Left-breast mammogram, CC. Patient age 44.
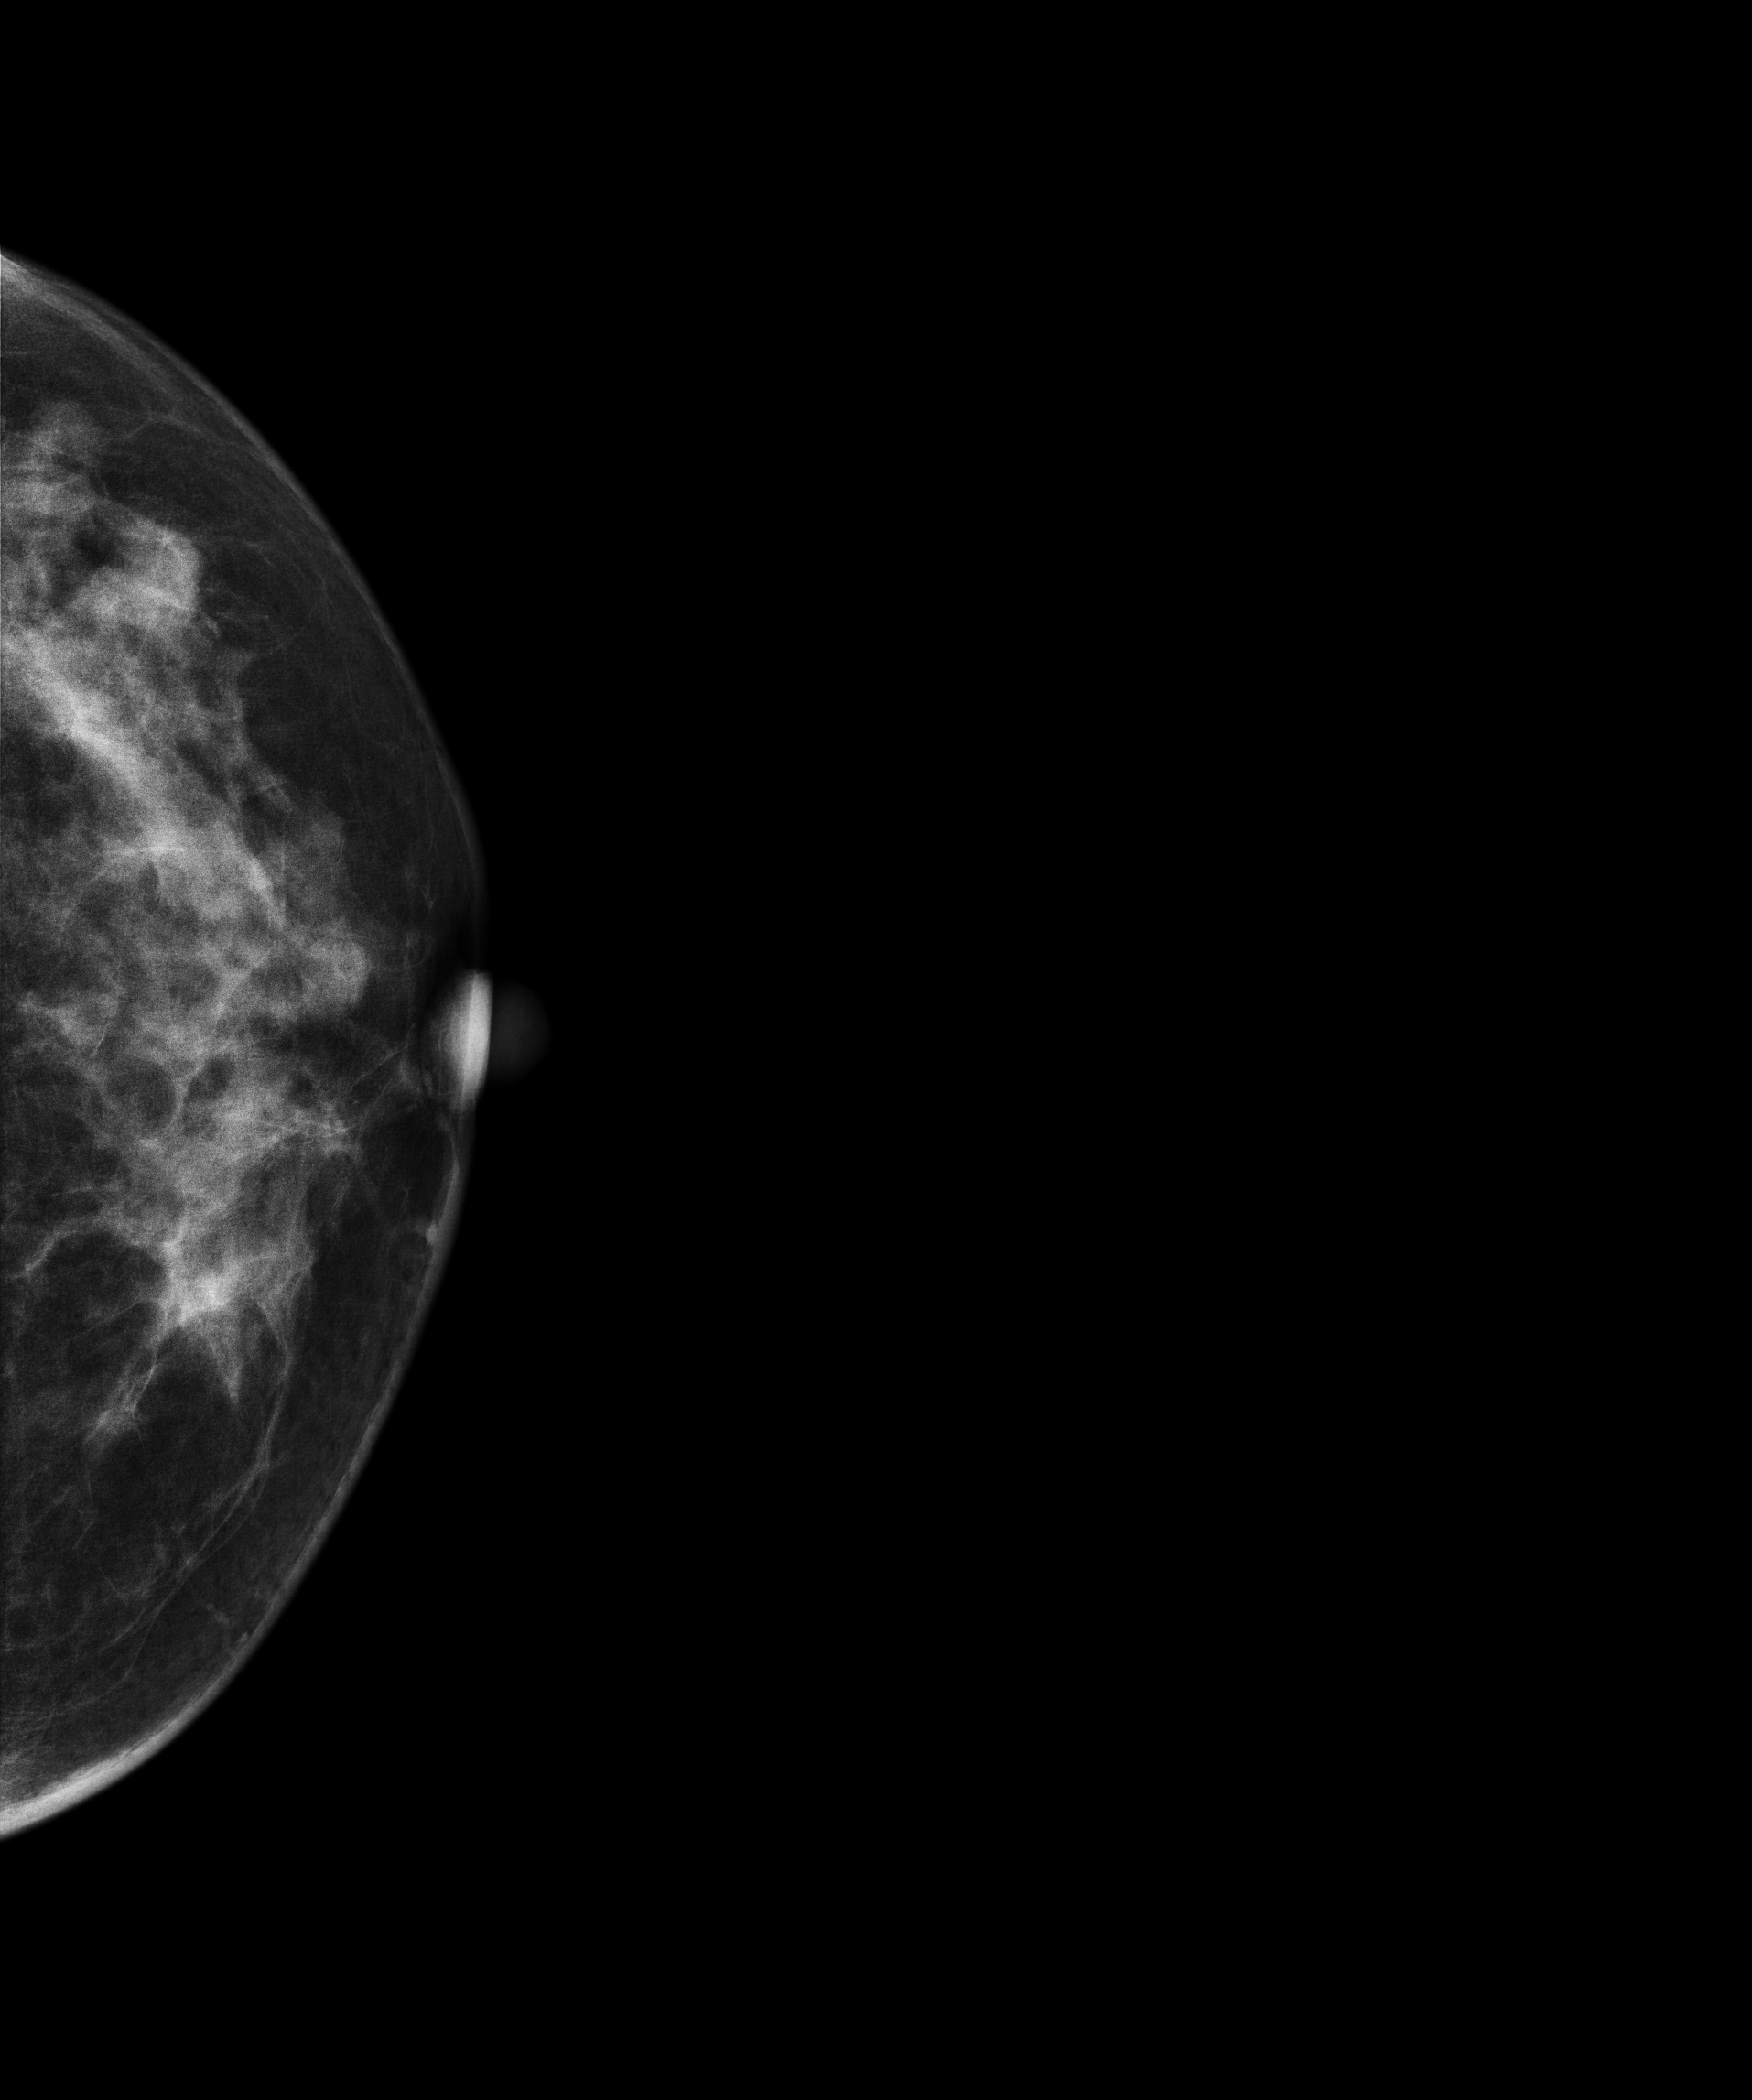
This breast has a mass, pathology-confirmed benign.